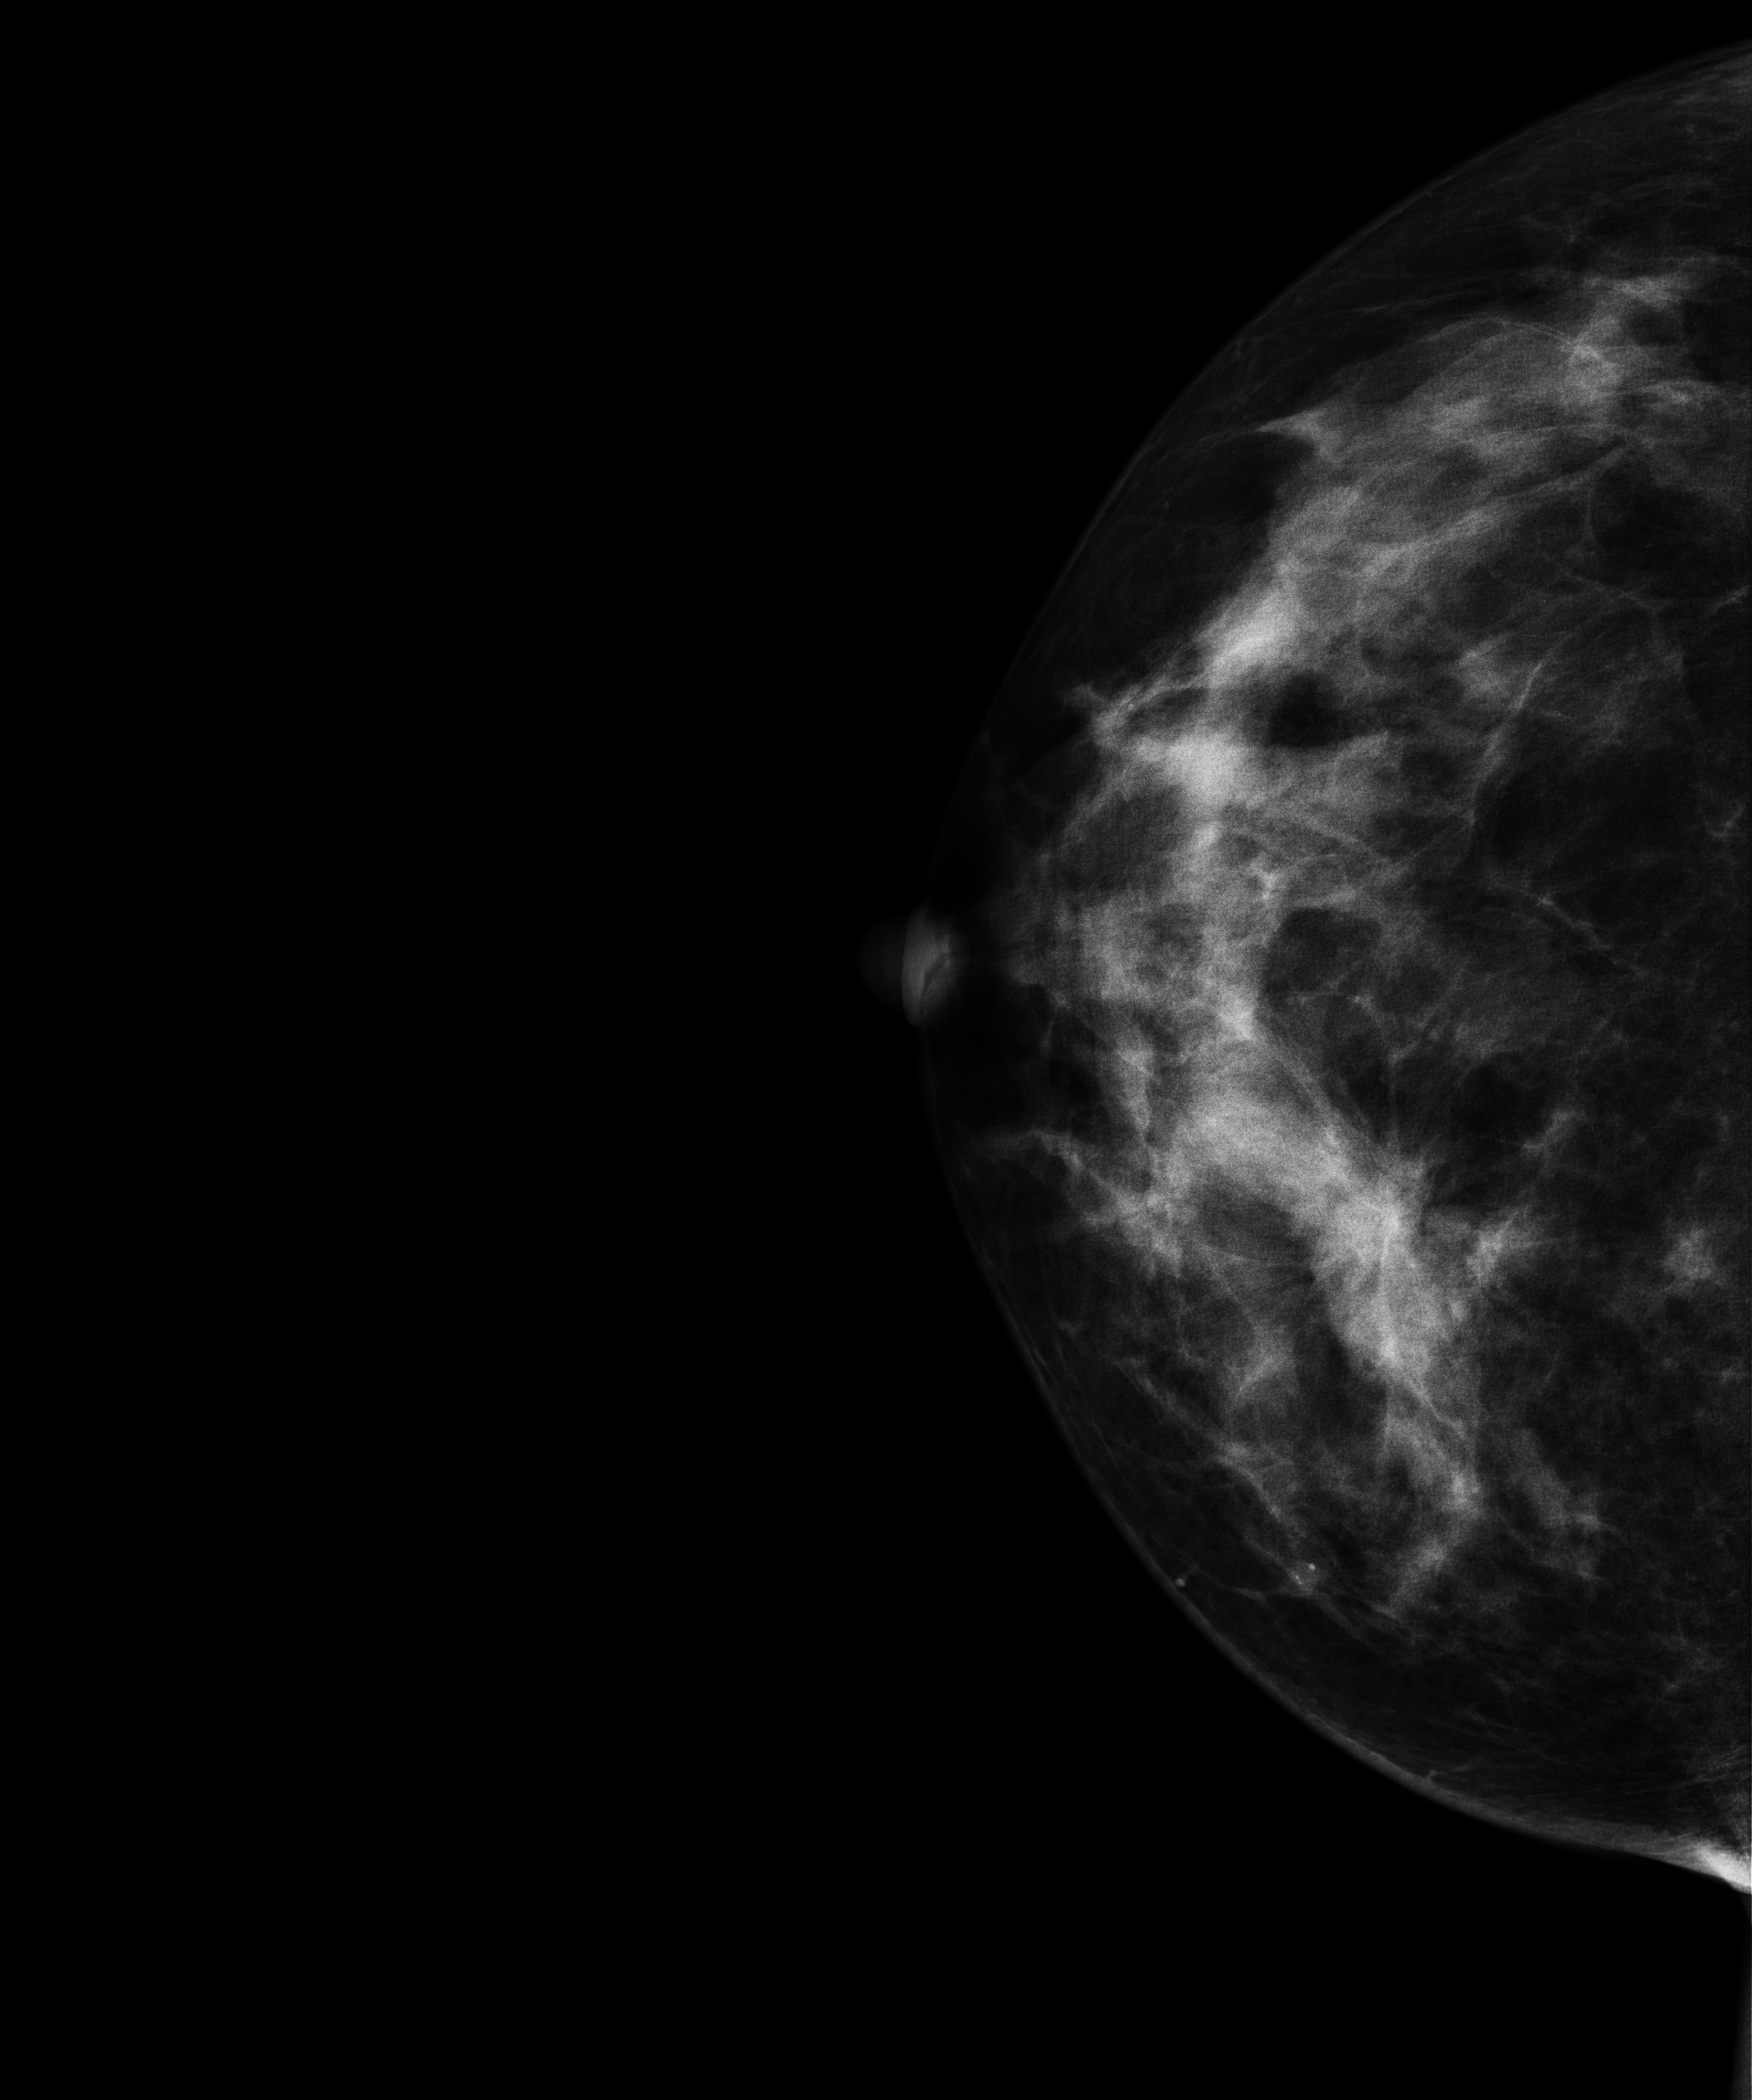
CC mammogram of the right breast. 44-year-old patient.
This breast has a mass, pathology-confirmed malignant. Molecular subtype: triple-negative.